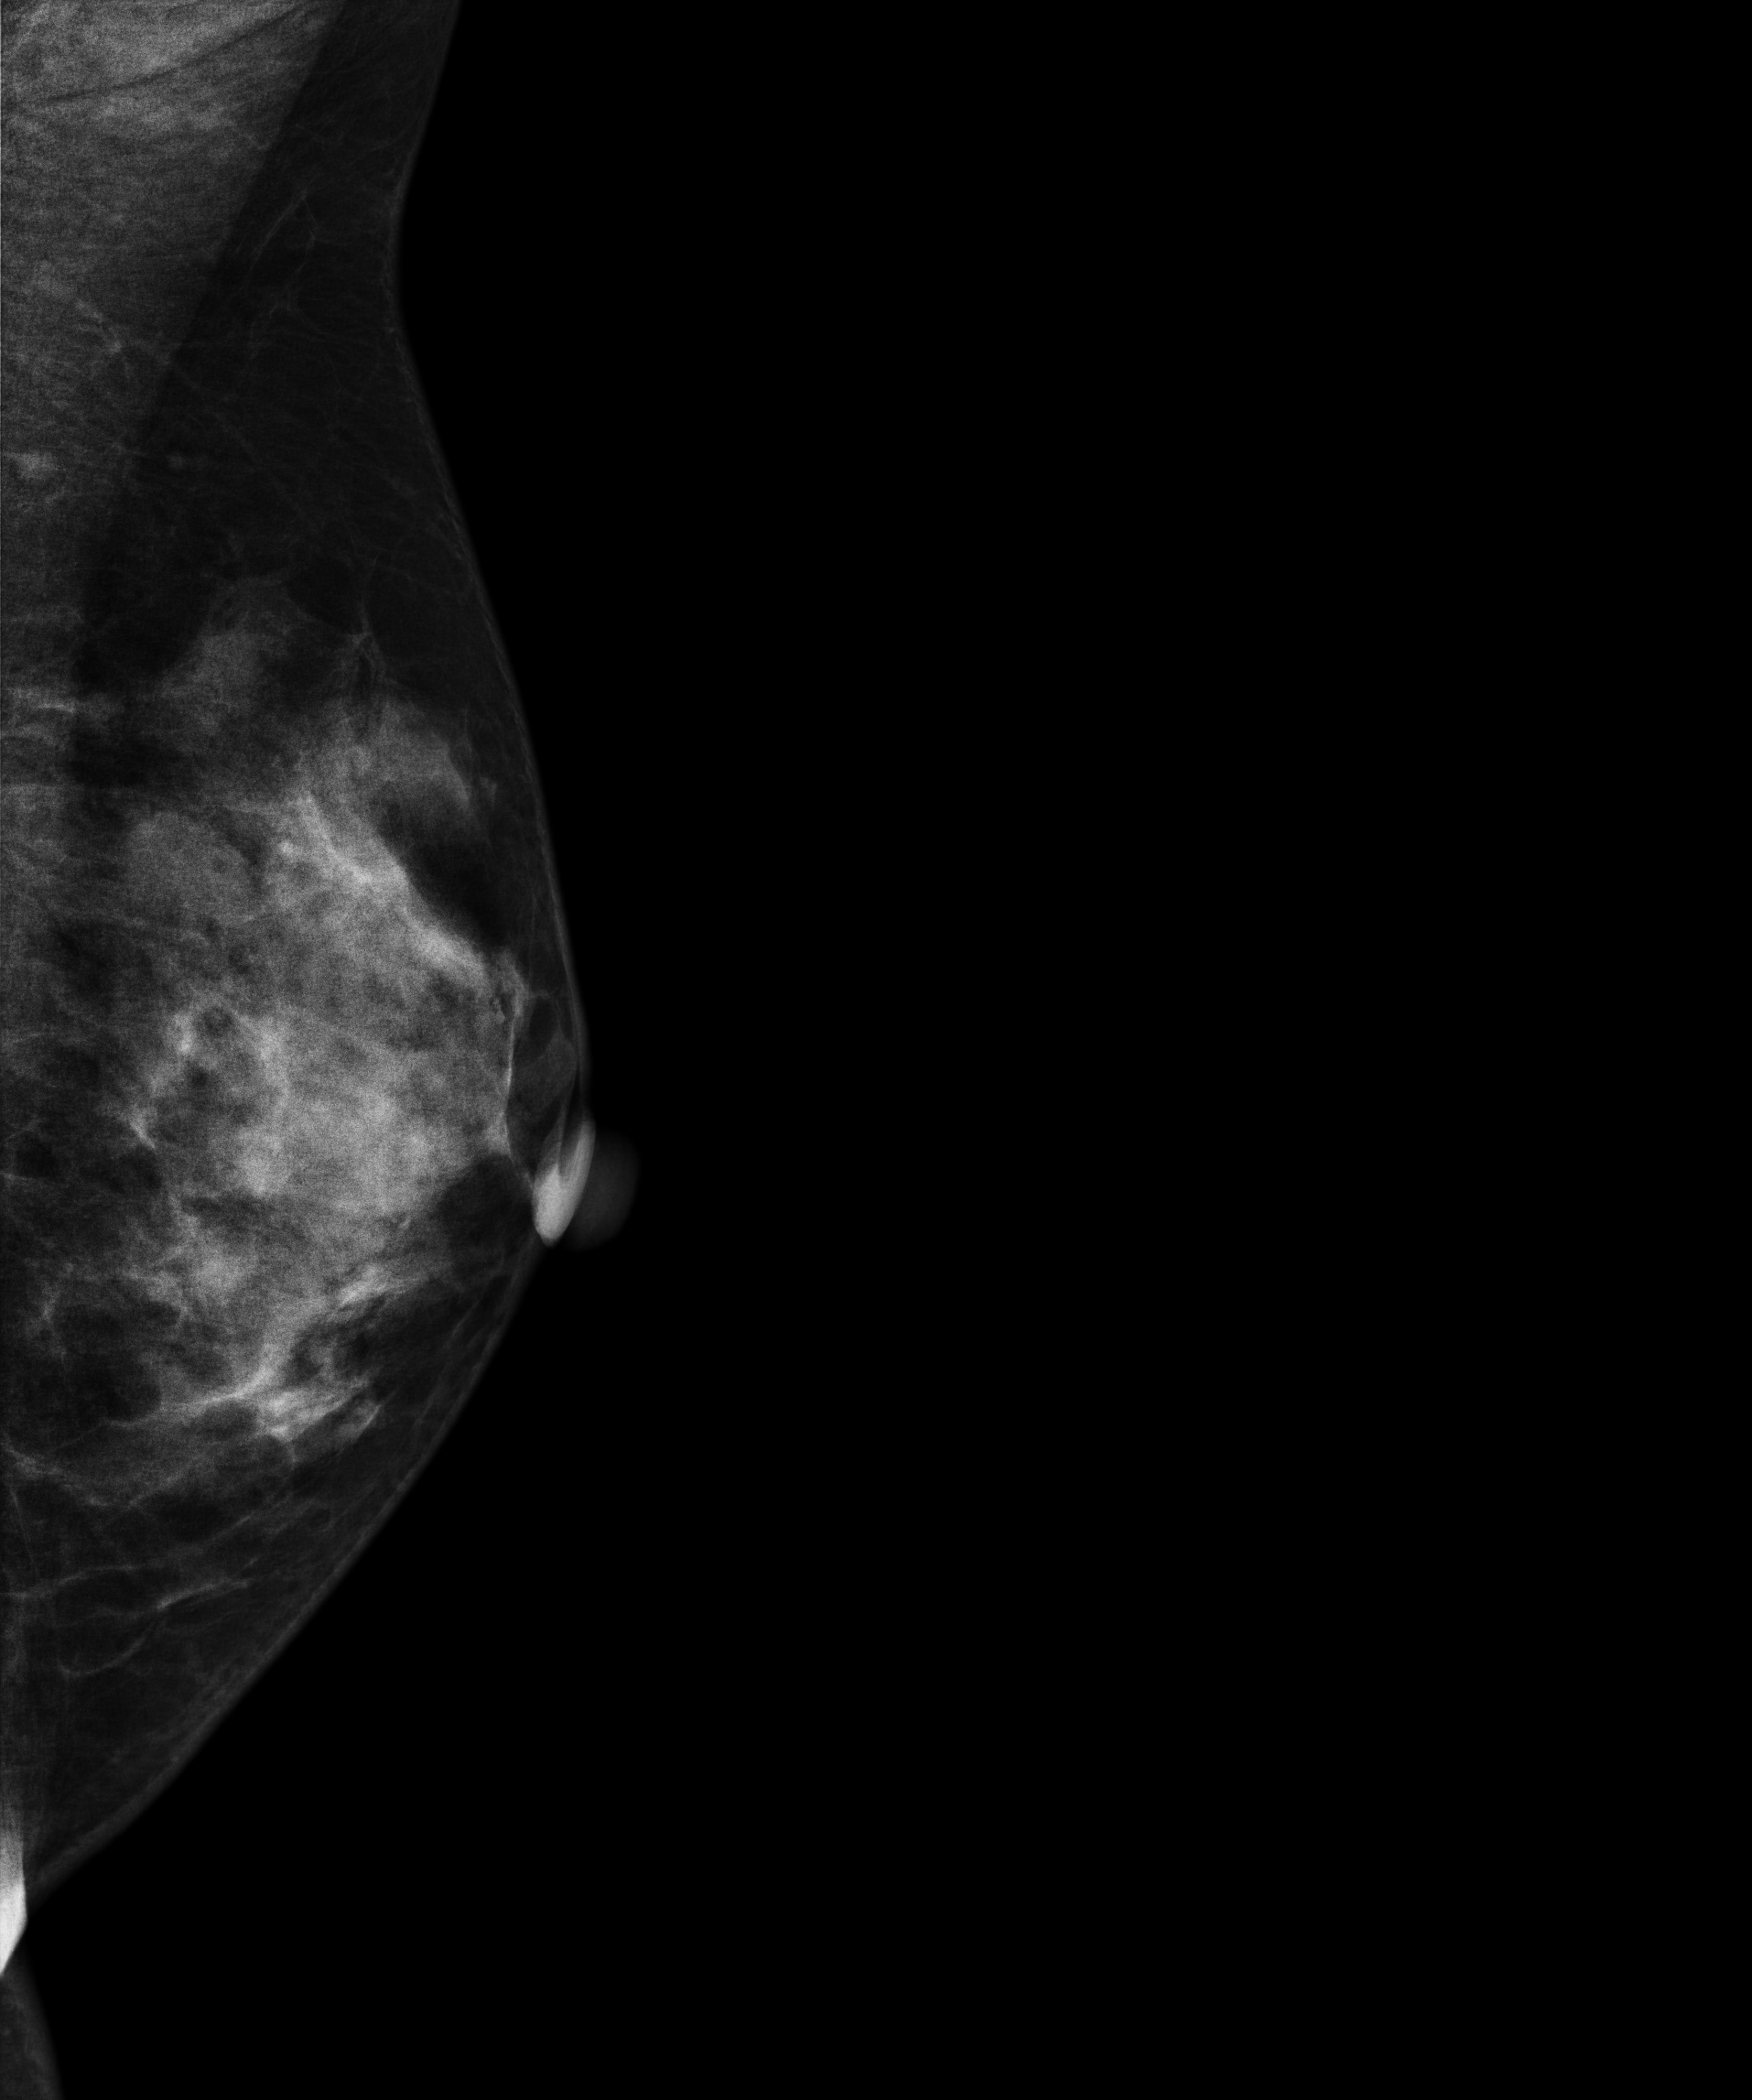
Mammogram — left medio-lateral oblique. 41 y/o patient.
Contralateral breast — no documented abnormality on this side.